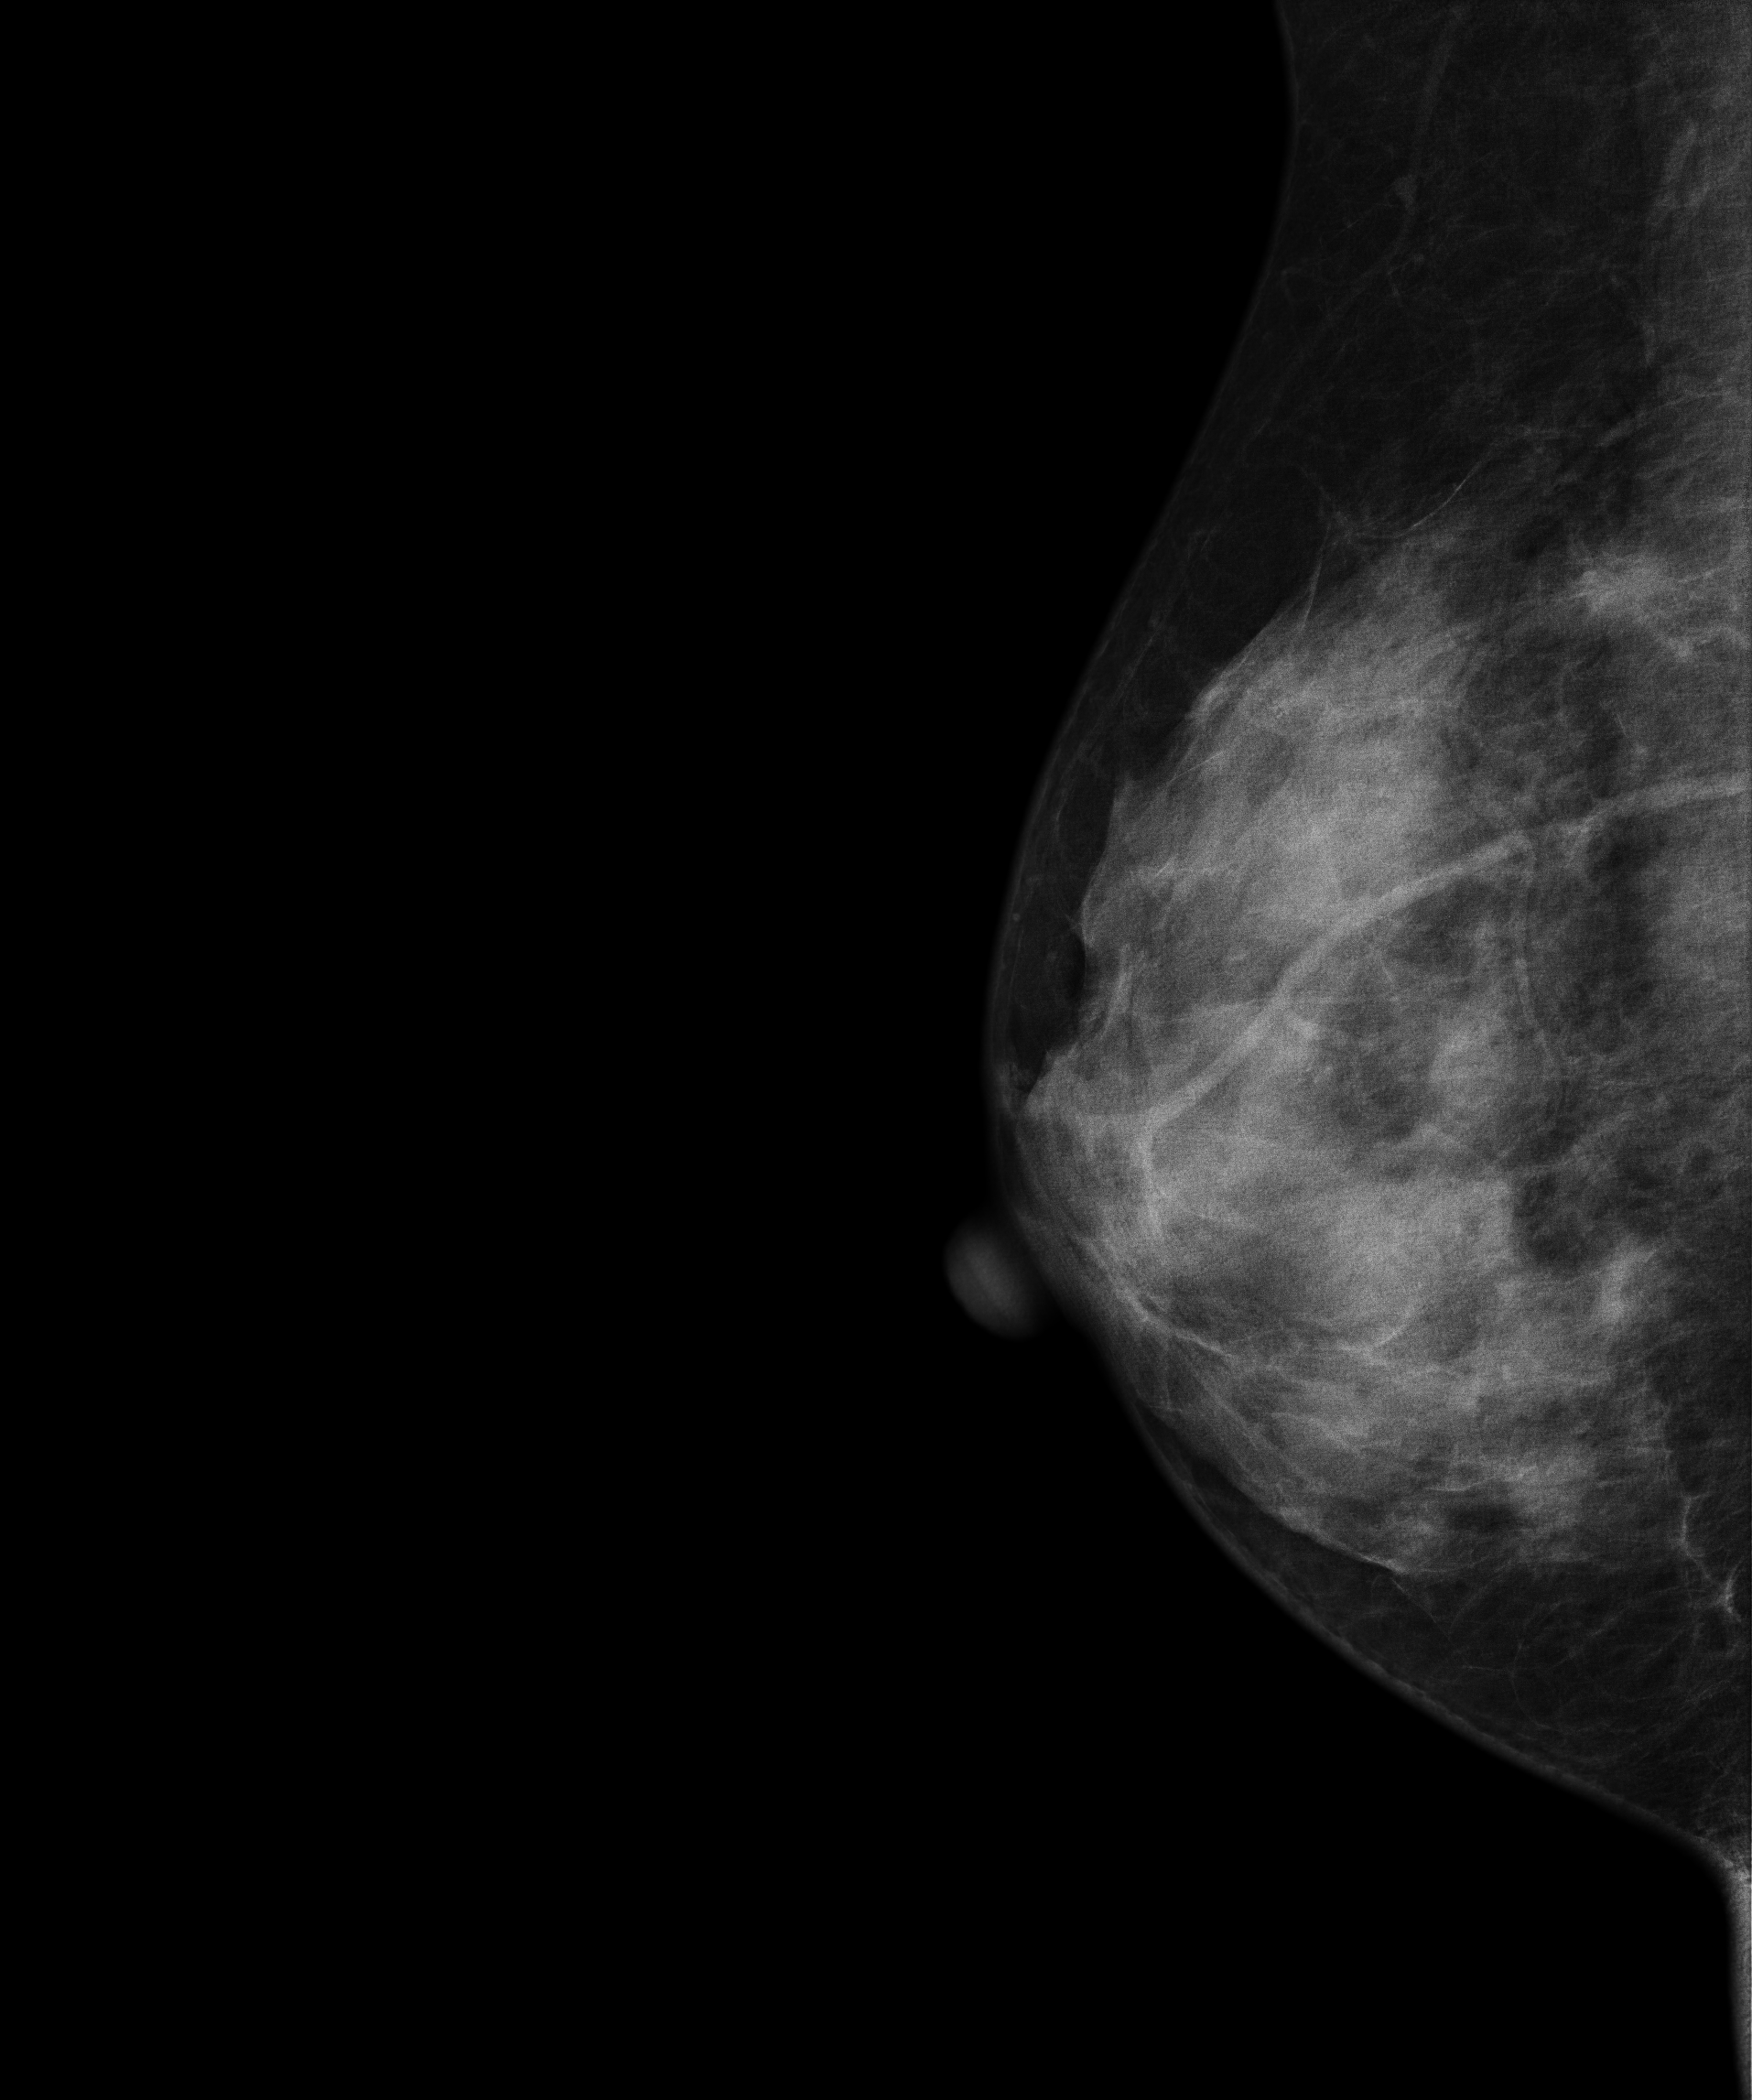
Medio-lateral oblique mammogram of the right breast. 43-year-old patient.
This breast has a mass, pathology-confirmed malignant.